Digital mammography. Left breast, CC projection. 45-year-old patient.
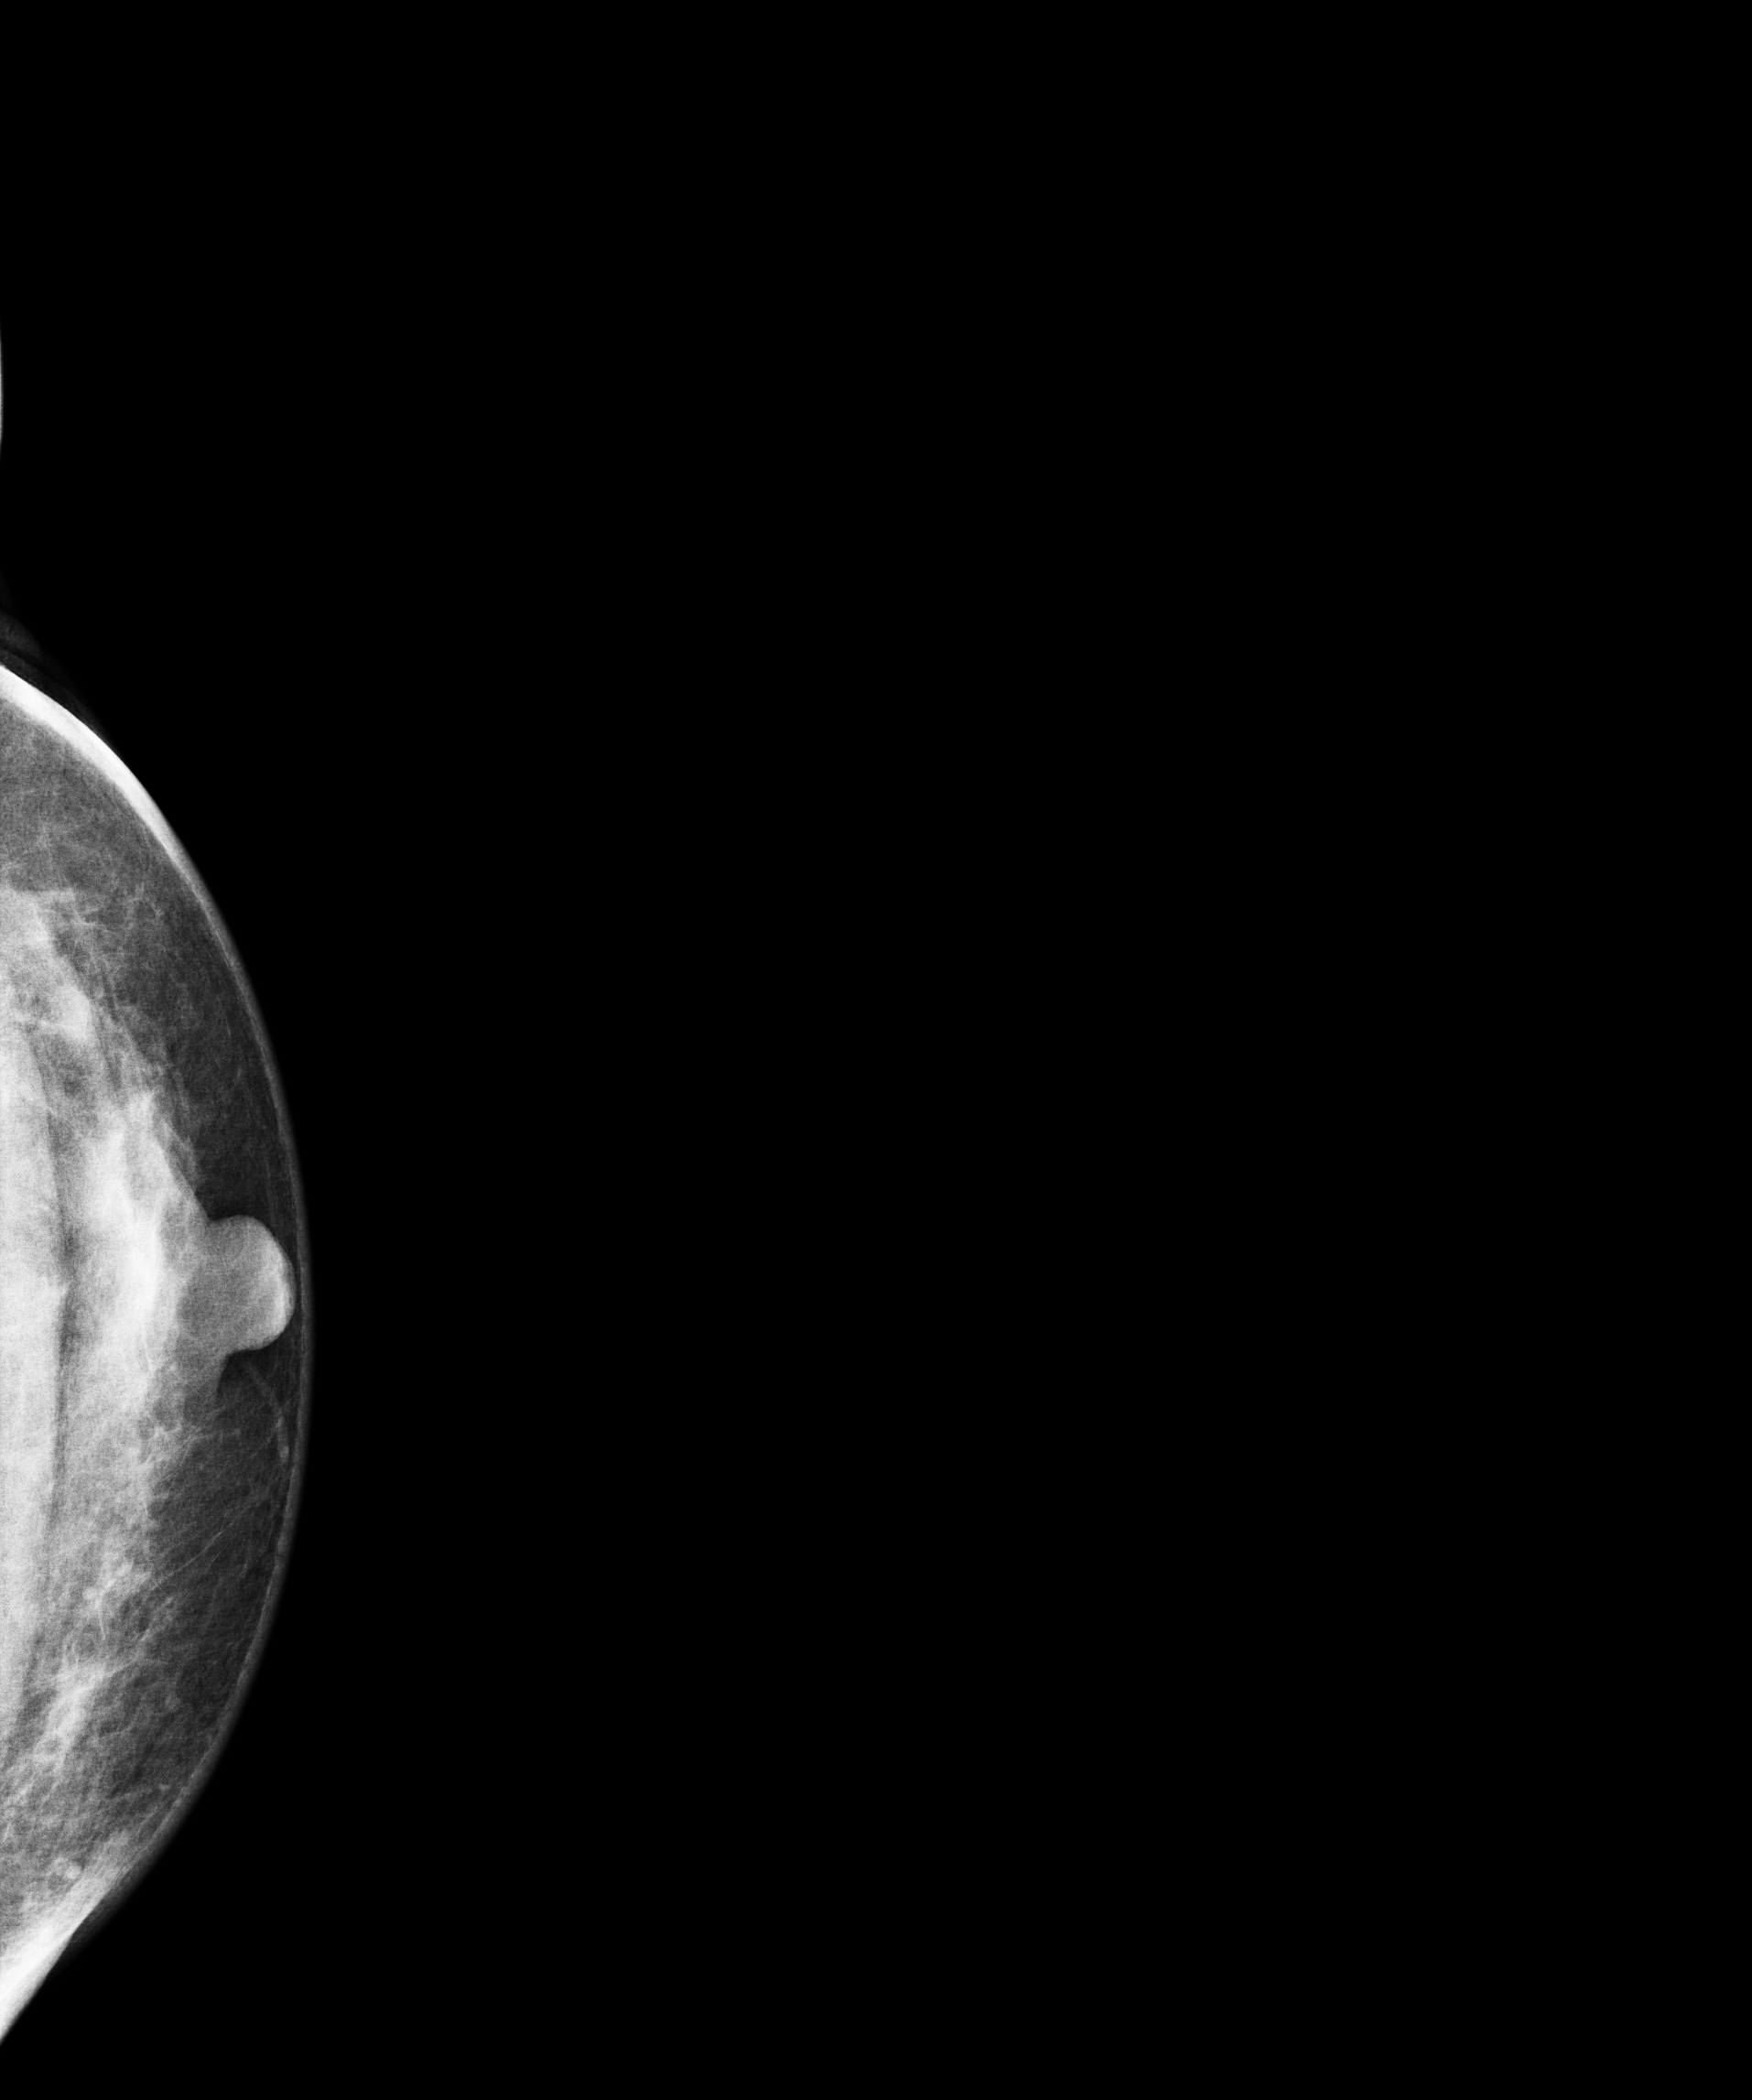
This breast has a mass, biopsy-confirmed malignant.